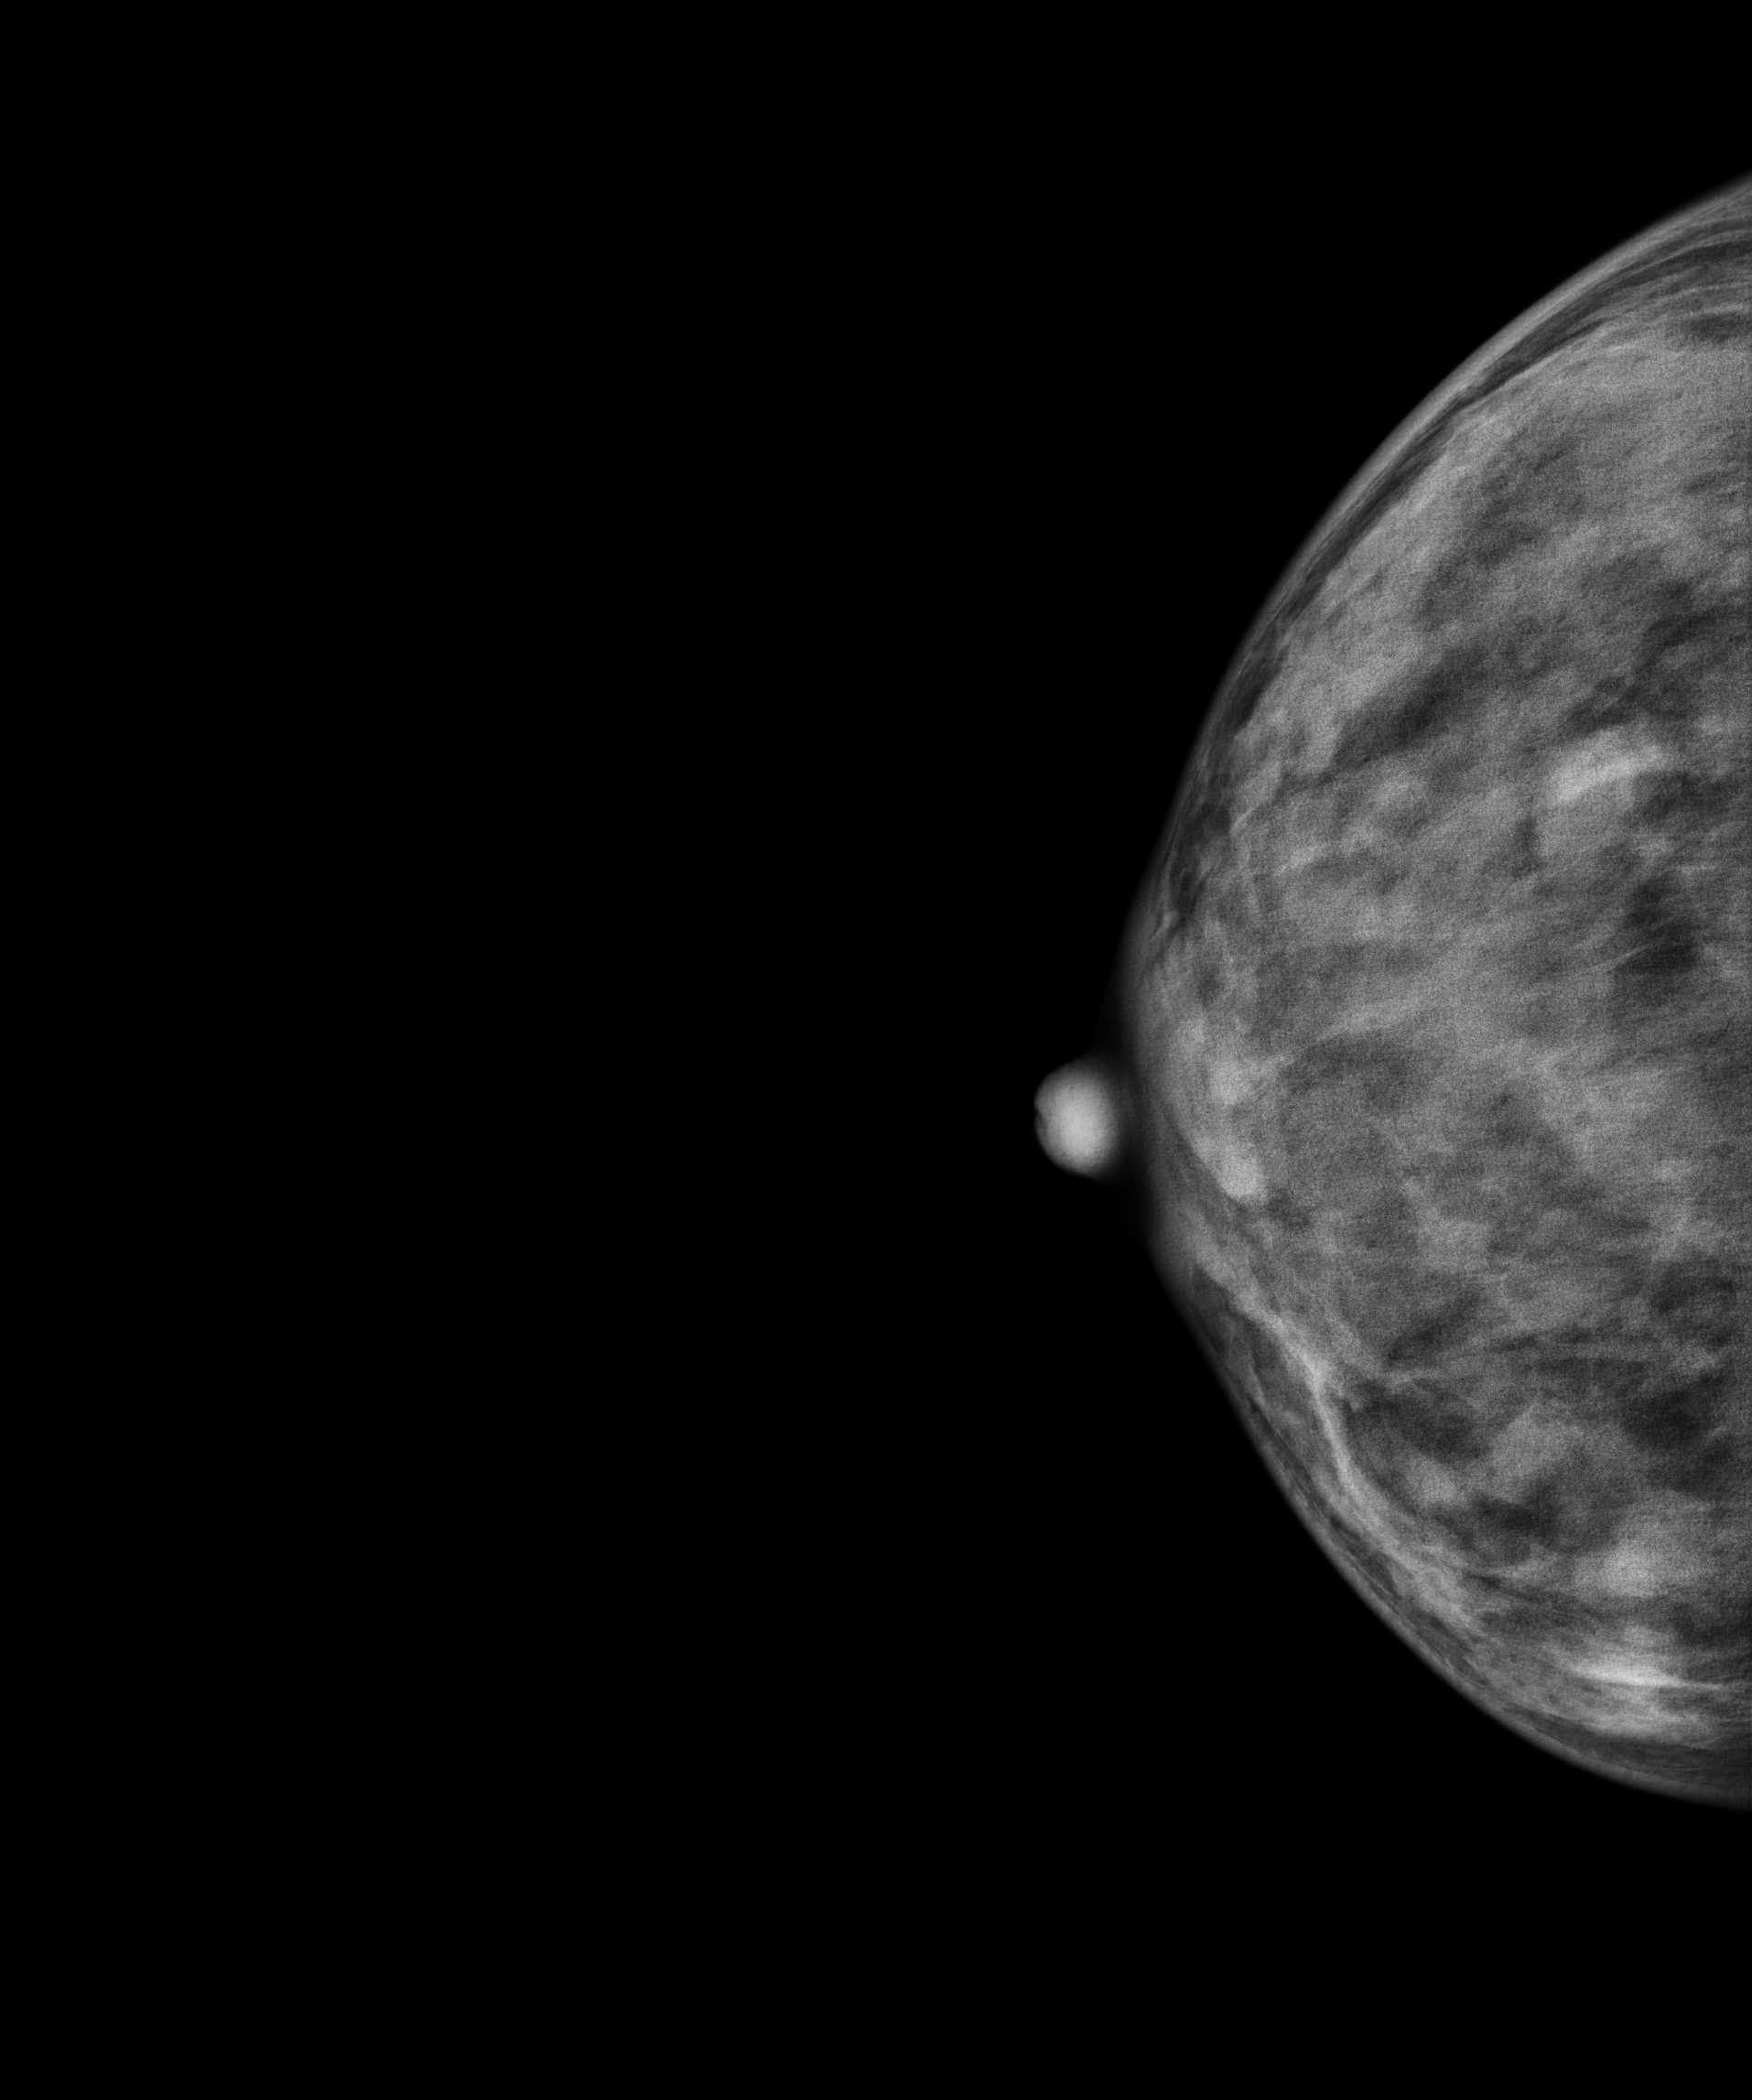
Mammogram, right breast, cranio-caudal view. 41-year-old patient.
This breast has a mass and calcifications, histologically confirmed benign.